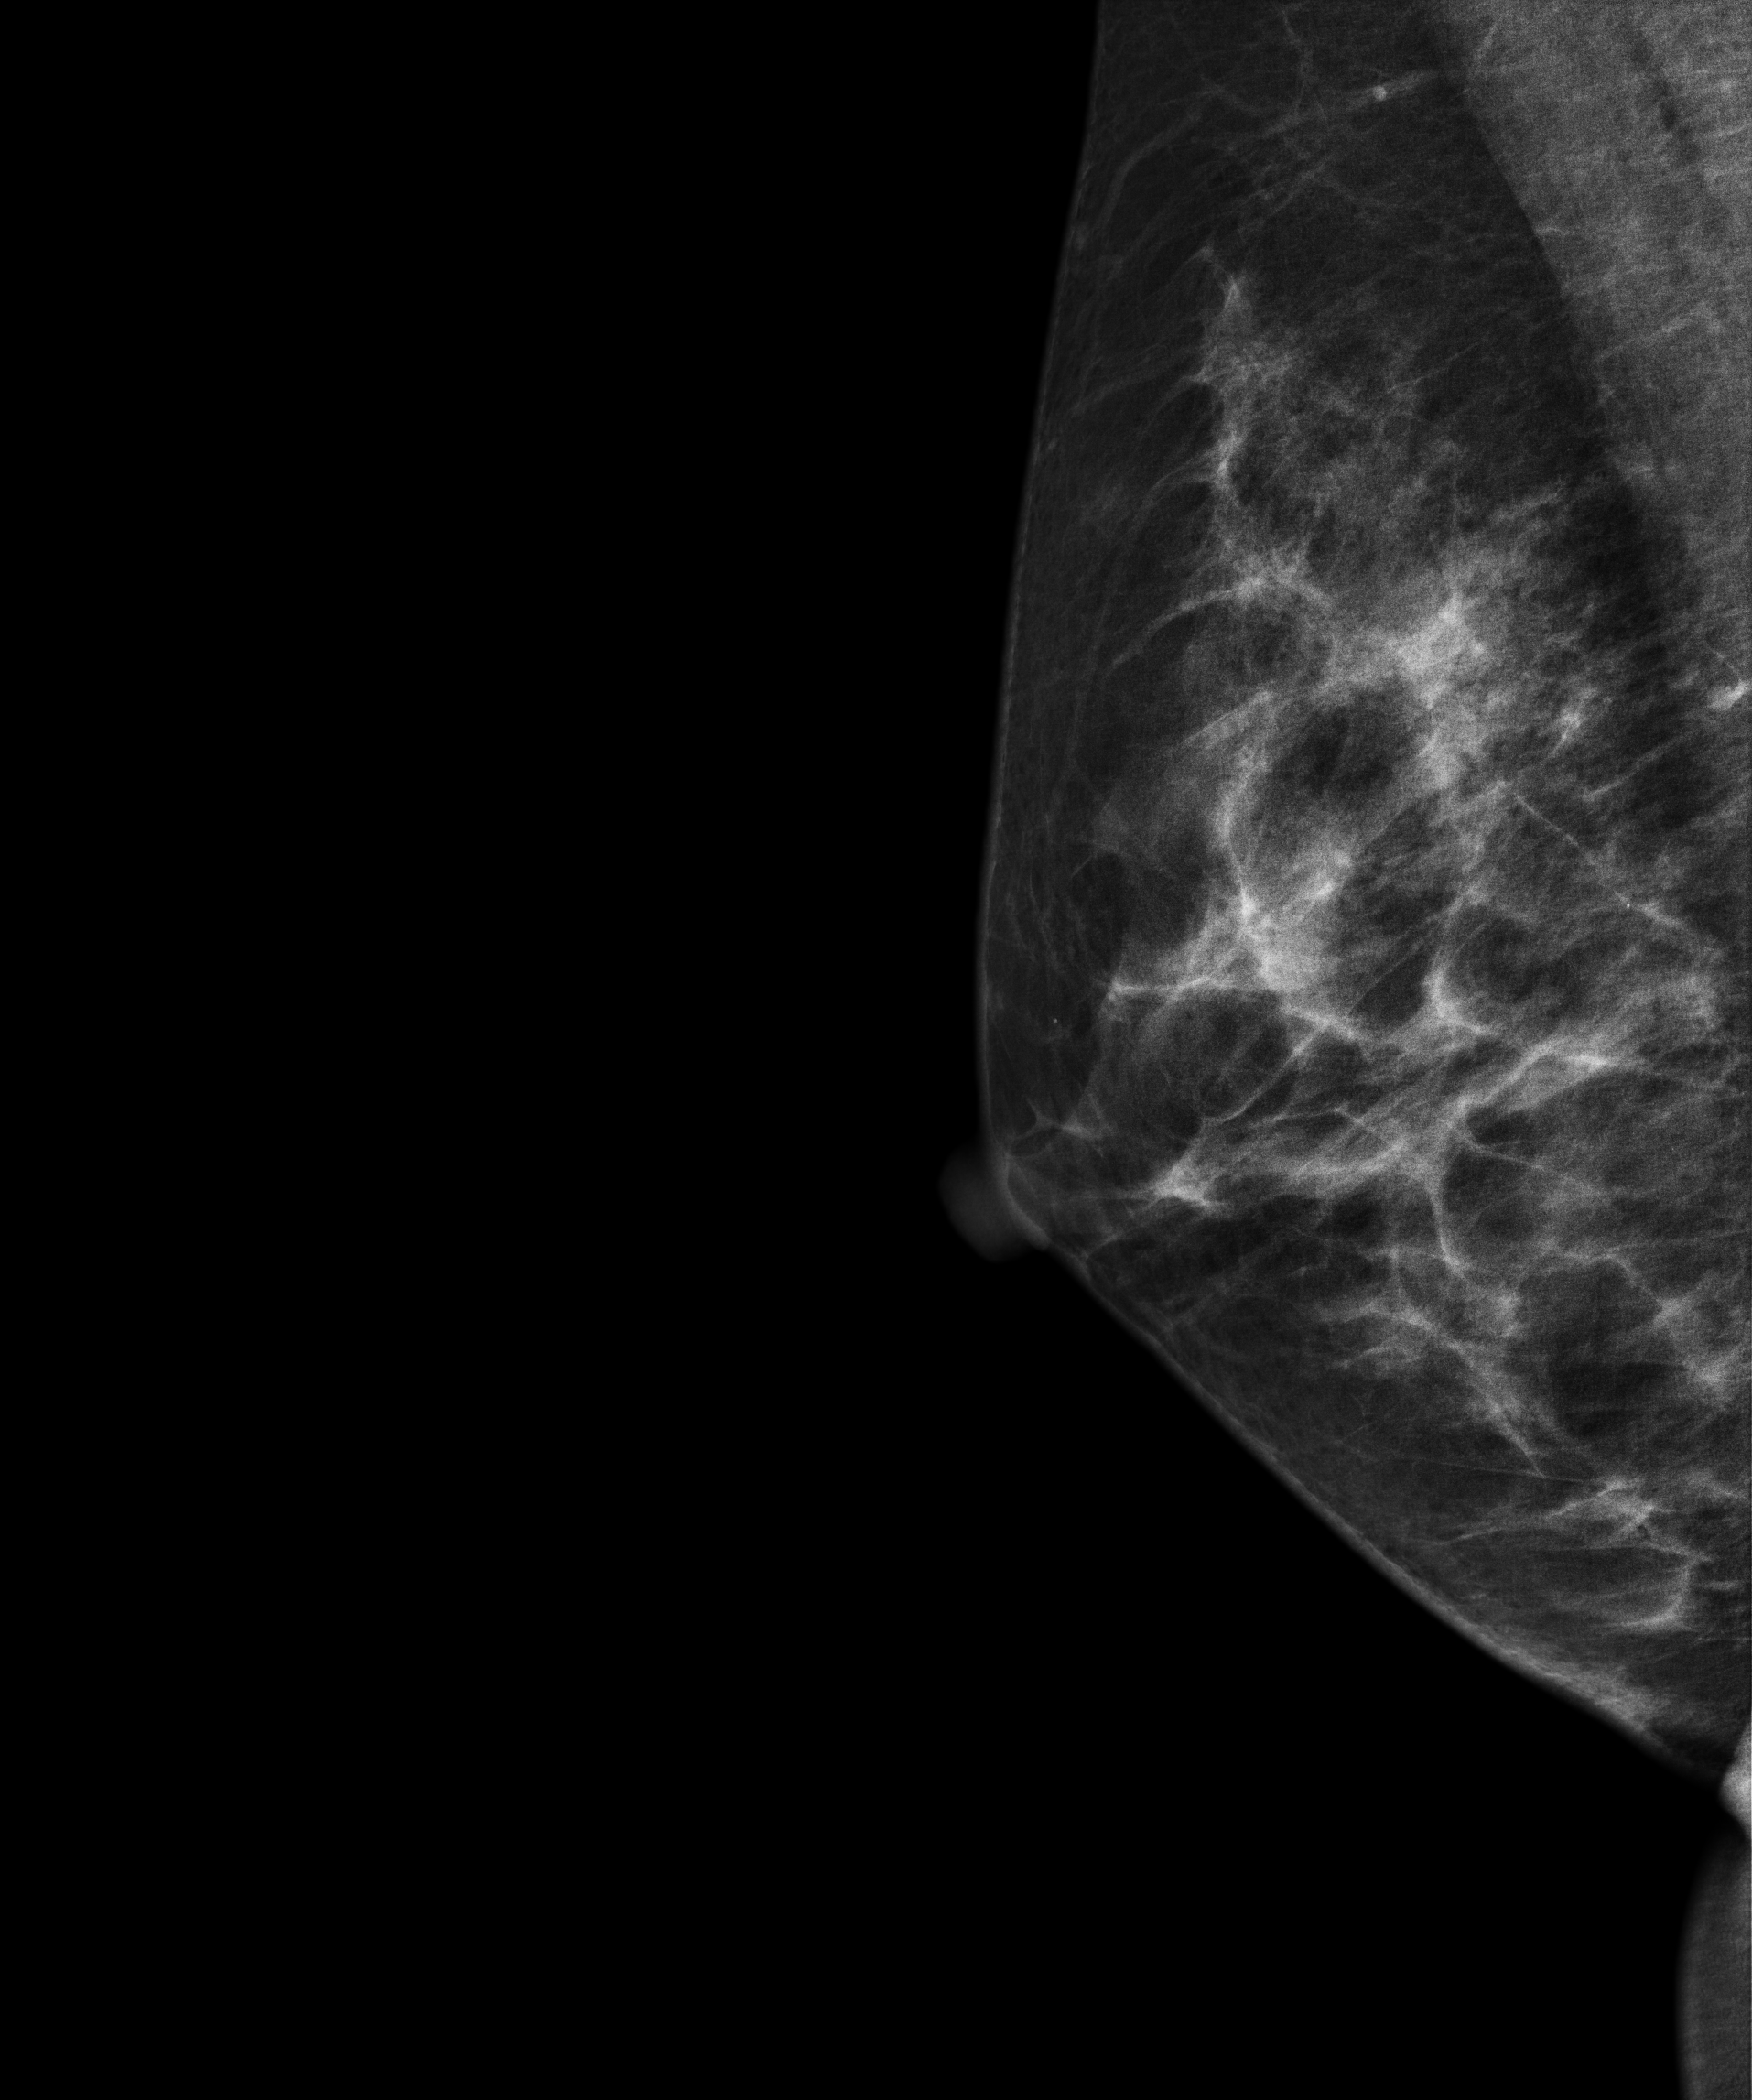
Mammogram, right breast, MLO view. Patient age 33.
Contralateral breast — no documented abnormality on this side.